Digital mammography. Left breast, MLO projection. 48 y/o patient.
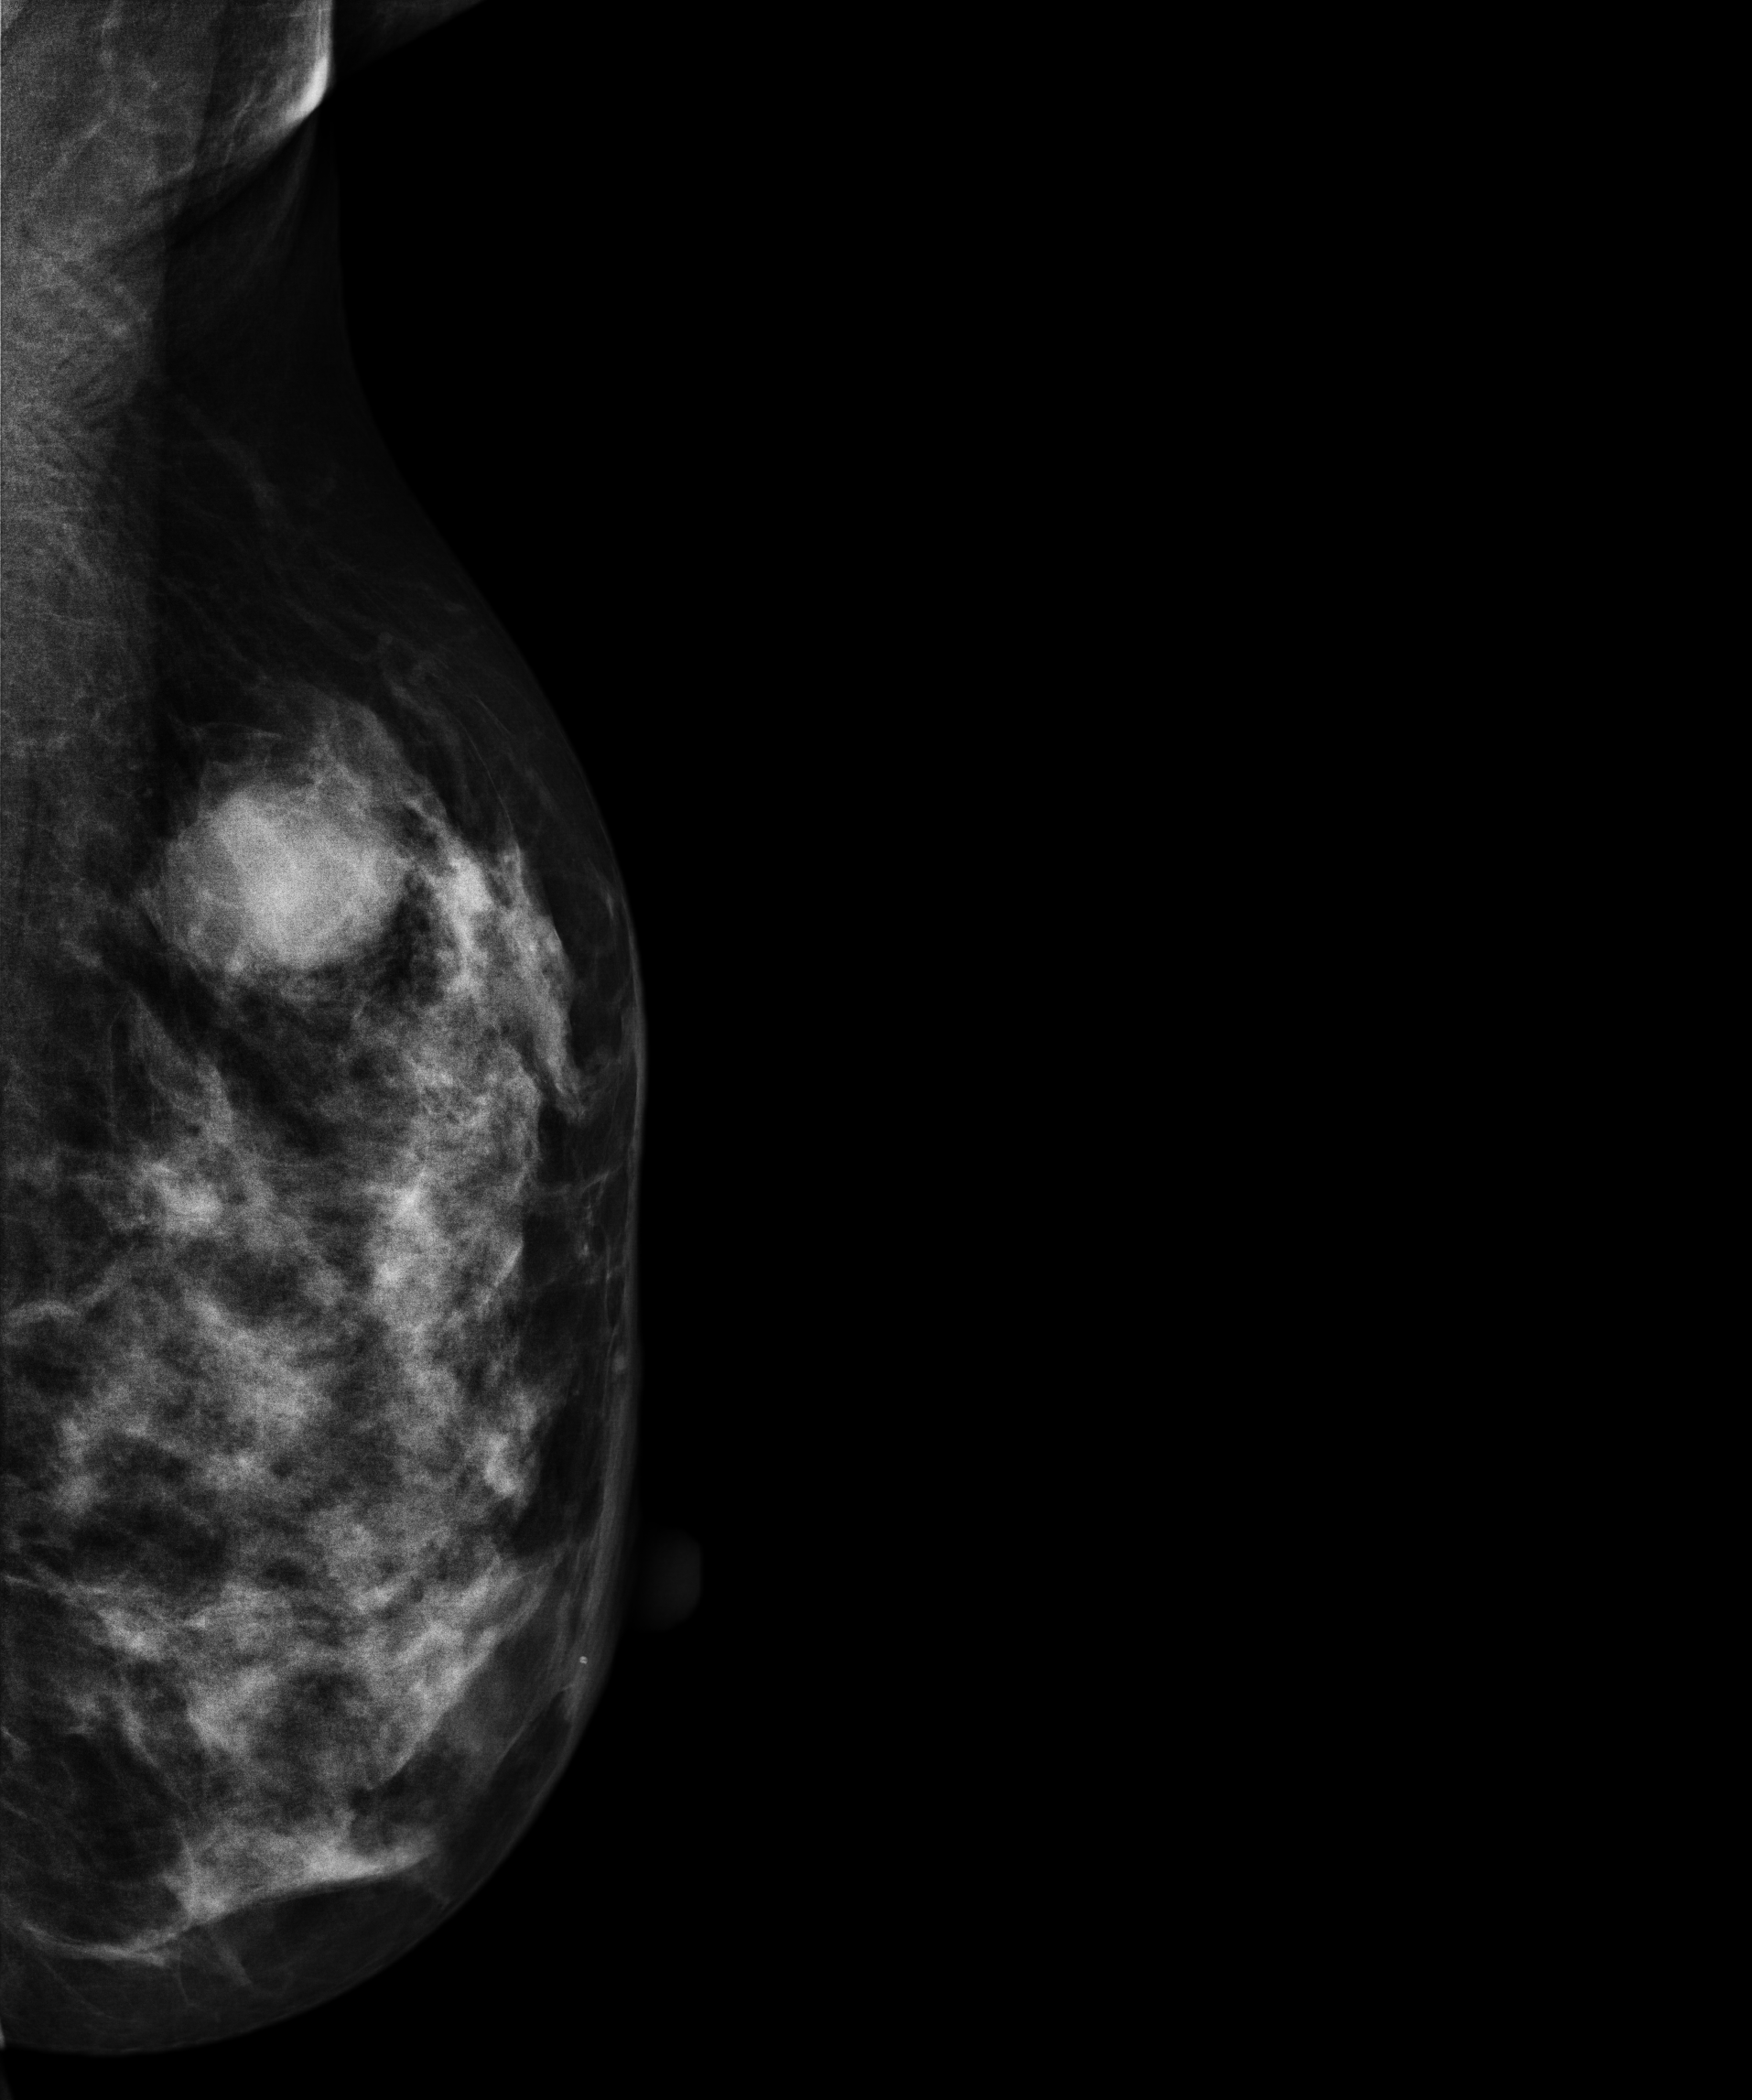
This breast has a mass, histologically confirmed malignant.